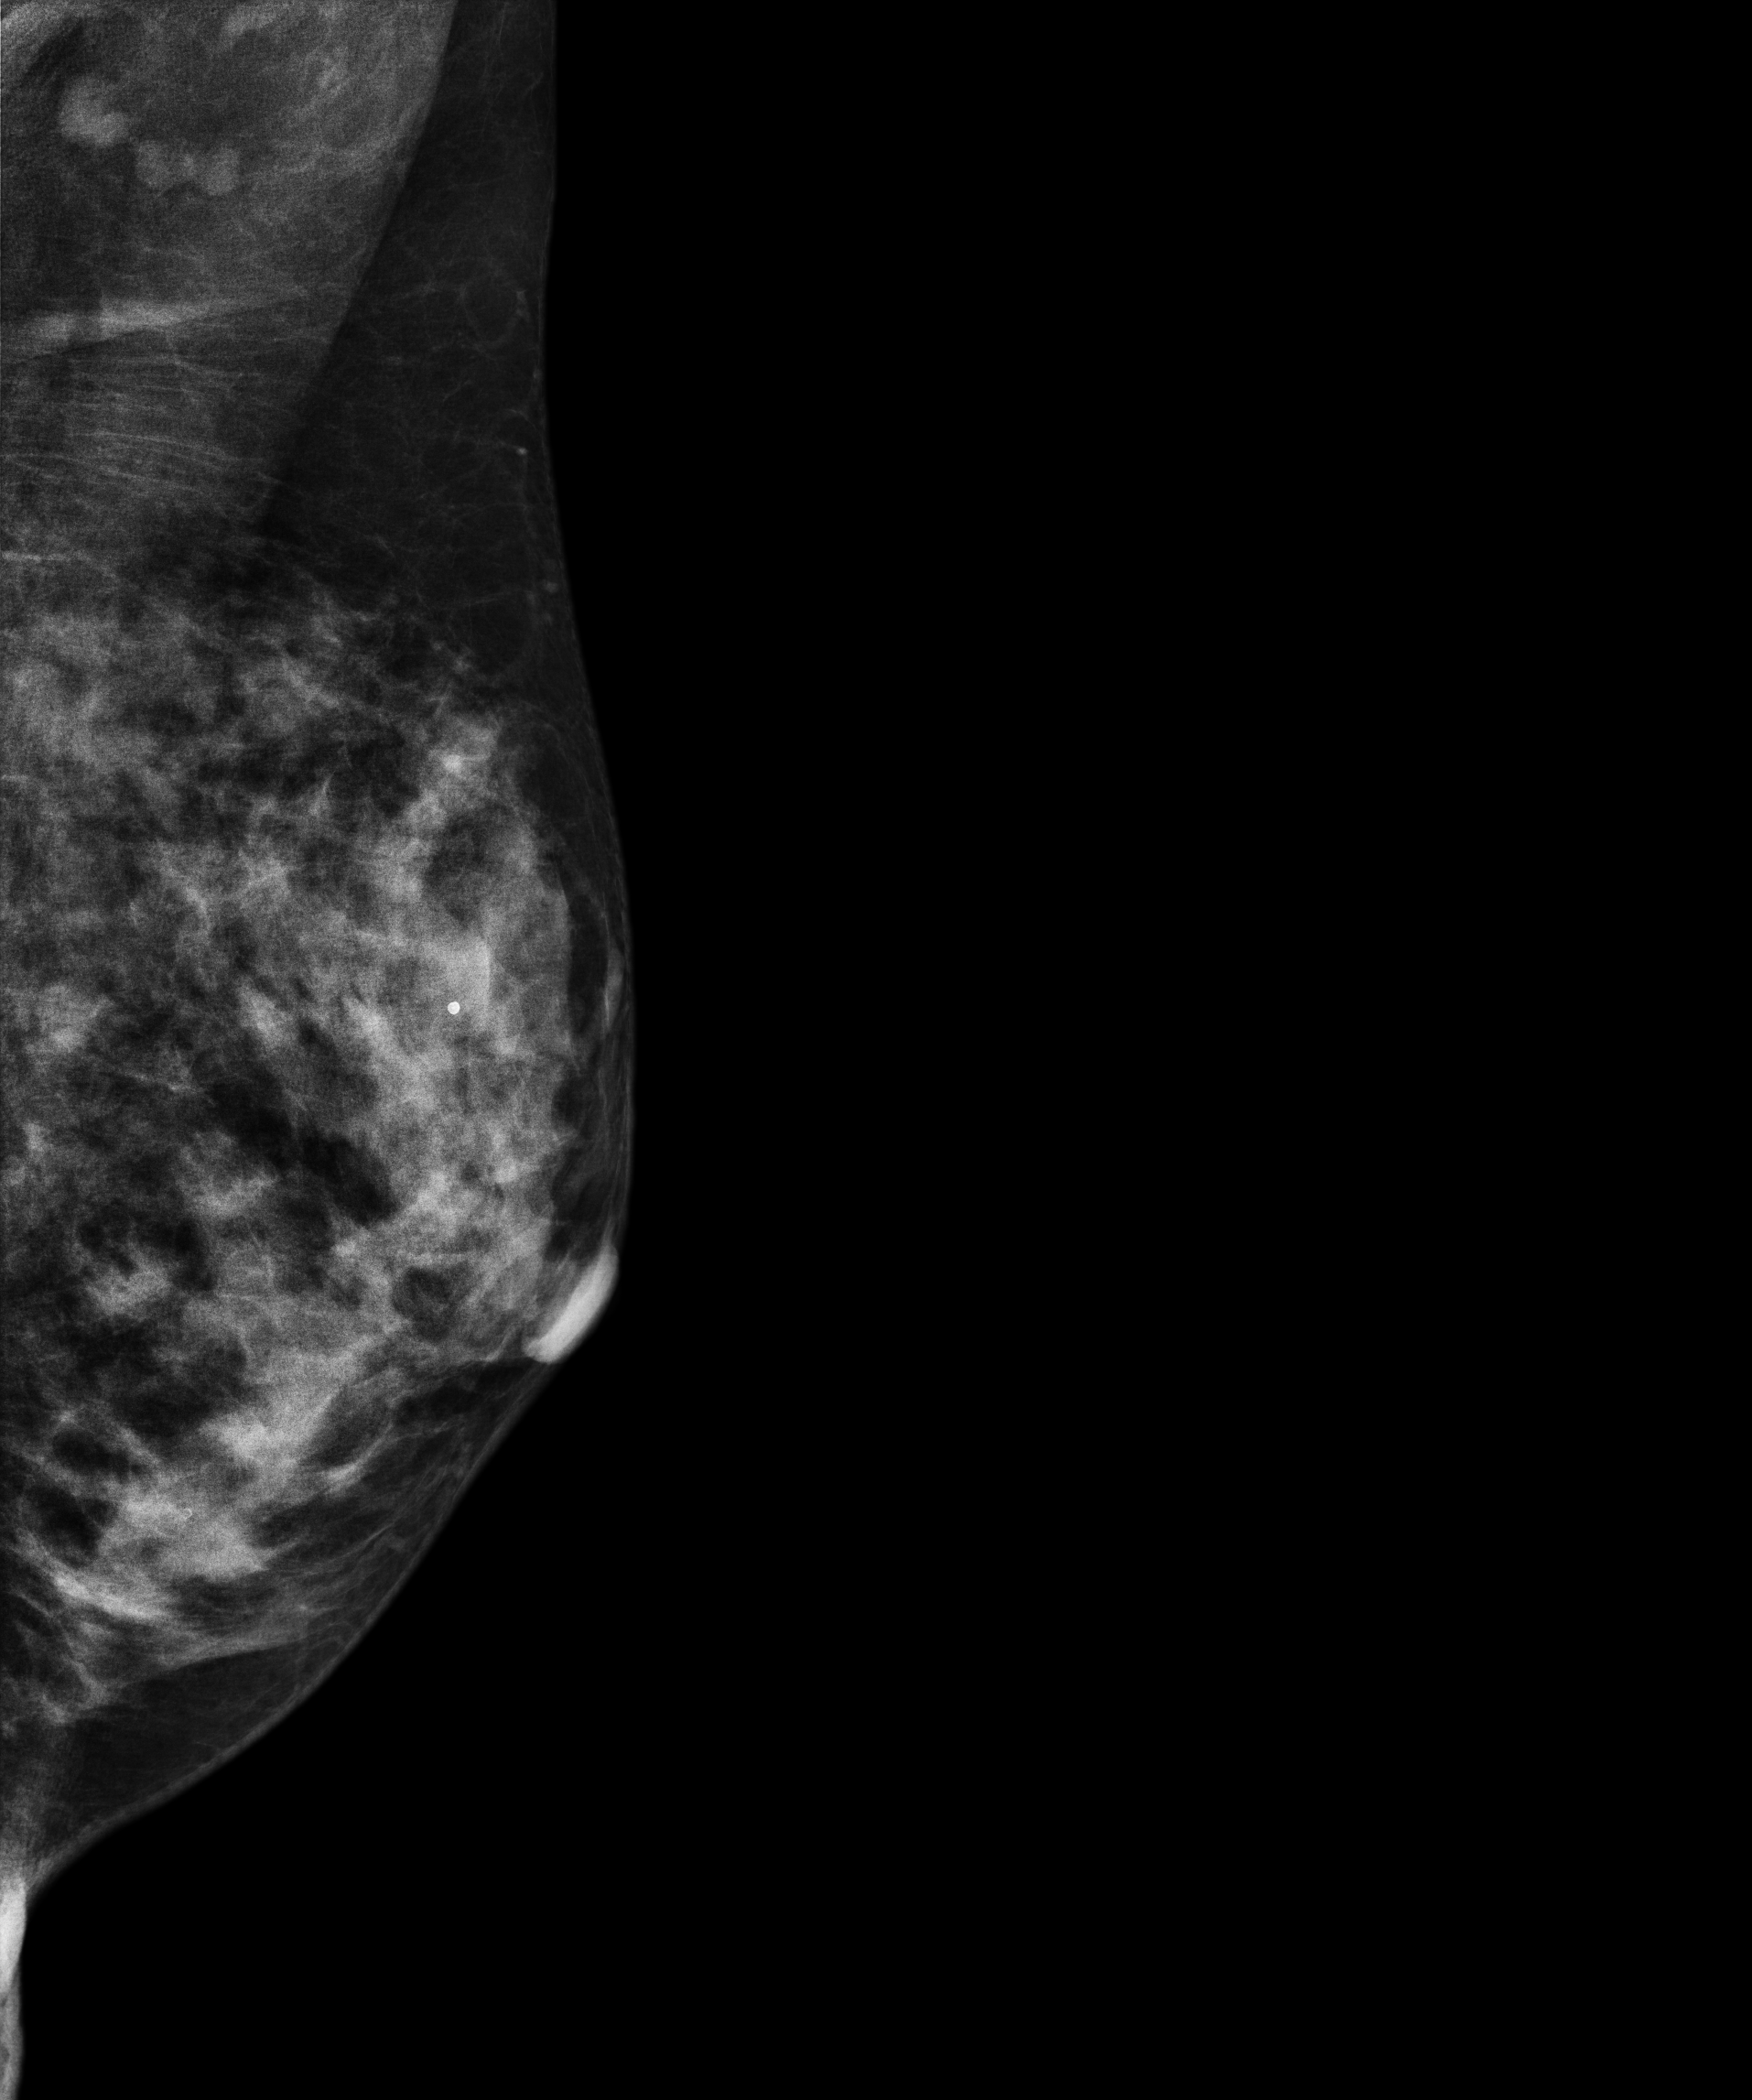
Digital mammography. Left breast, MLO projection. Patient age 47.
Contralateral breast — no documented abnormality on this side.